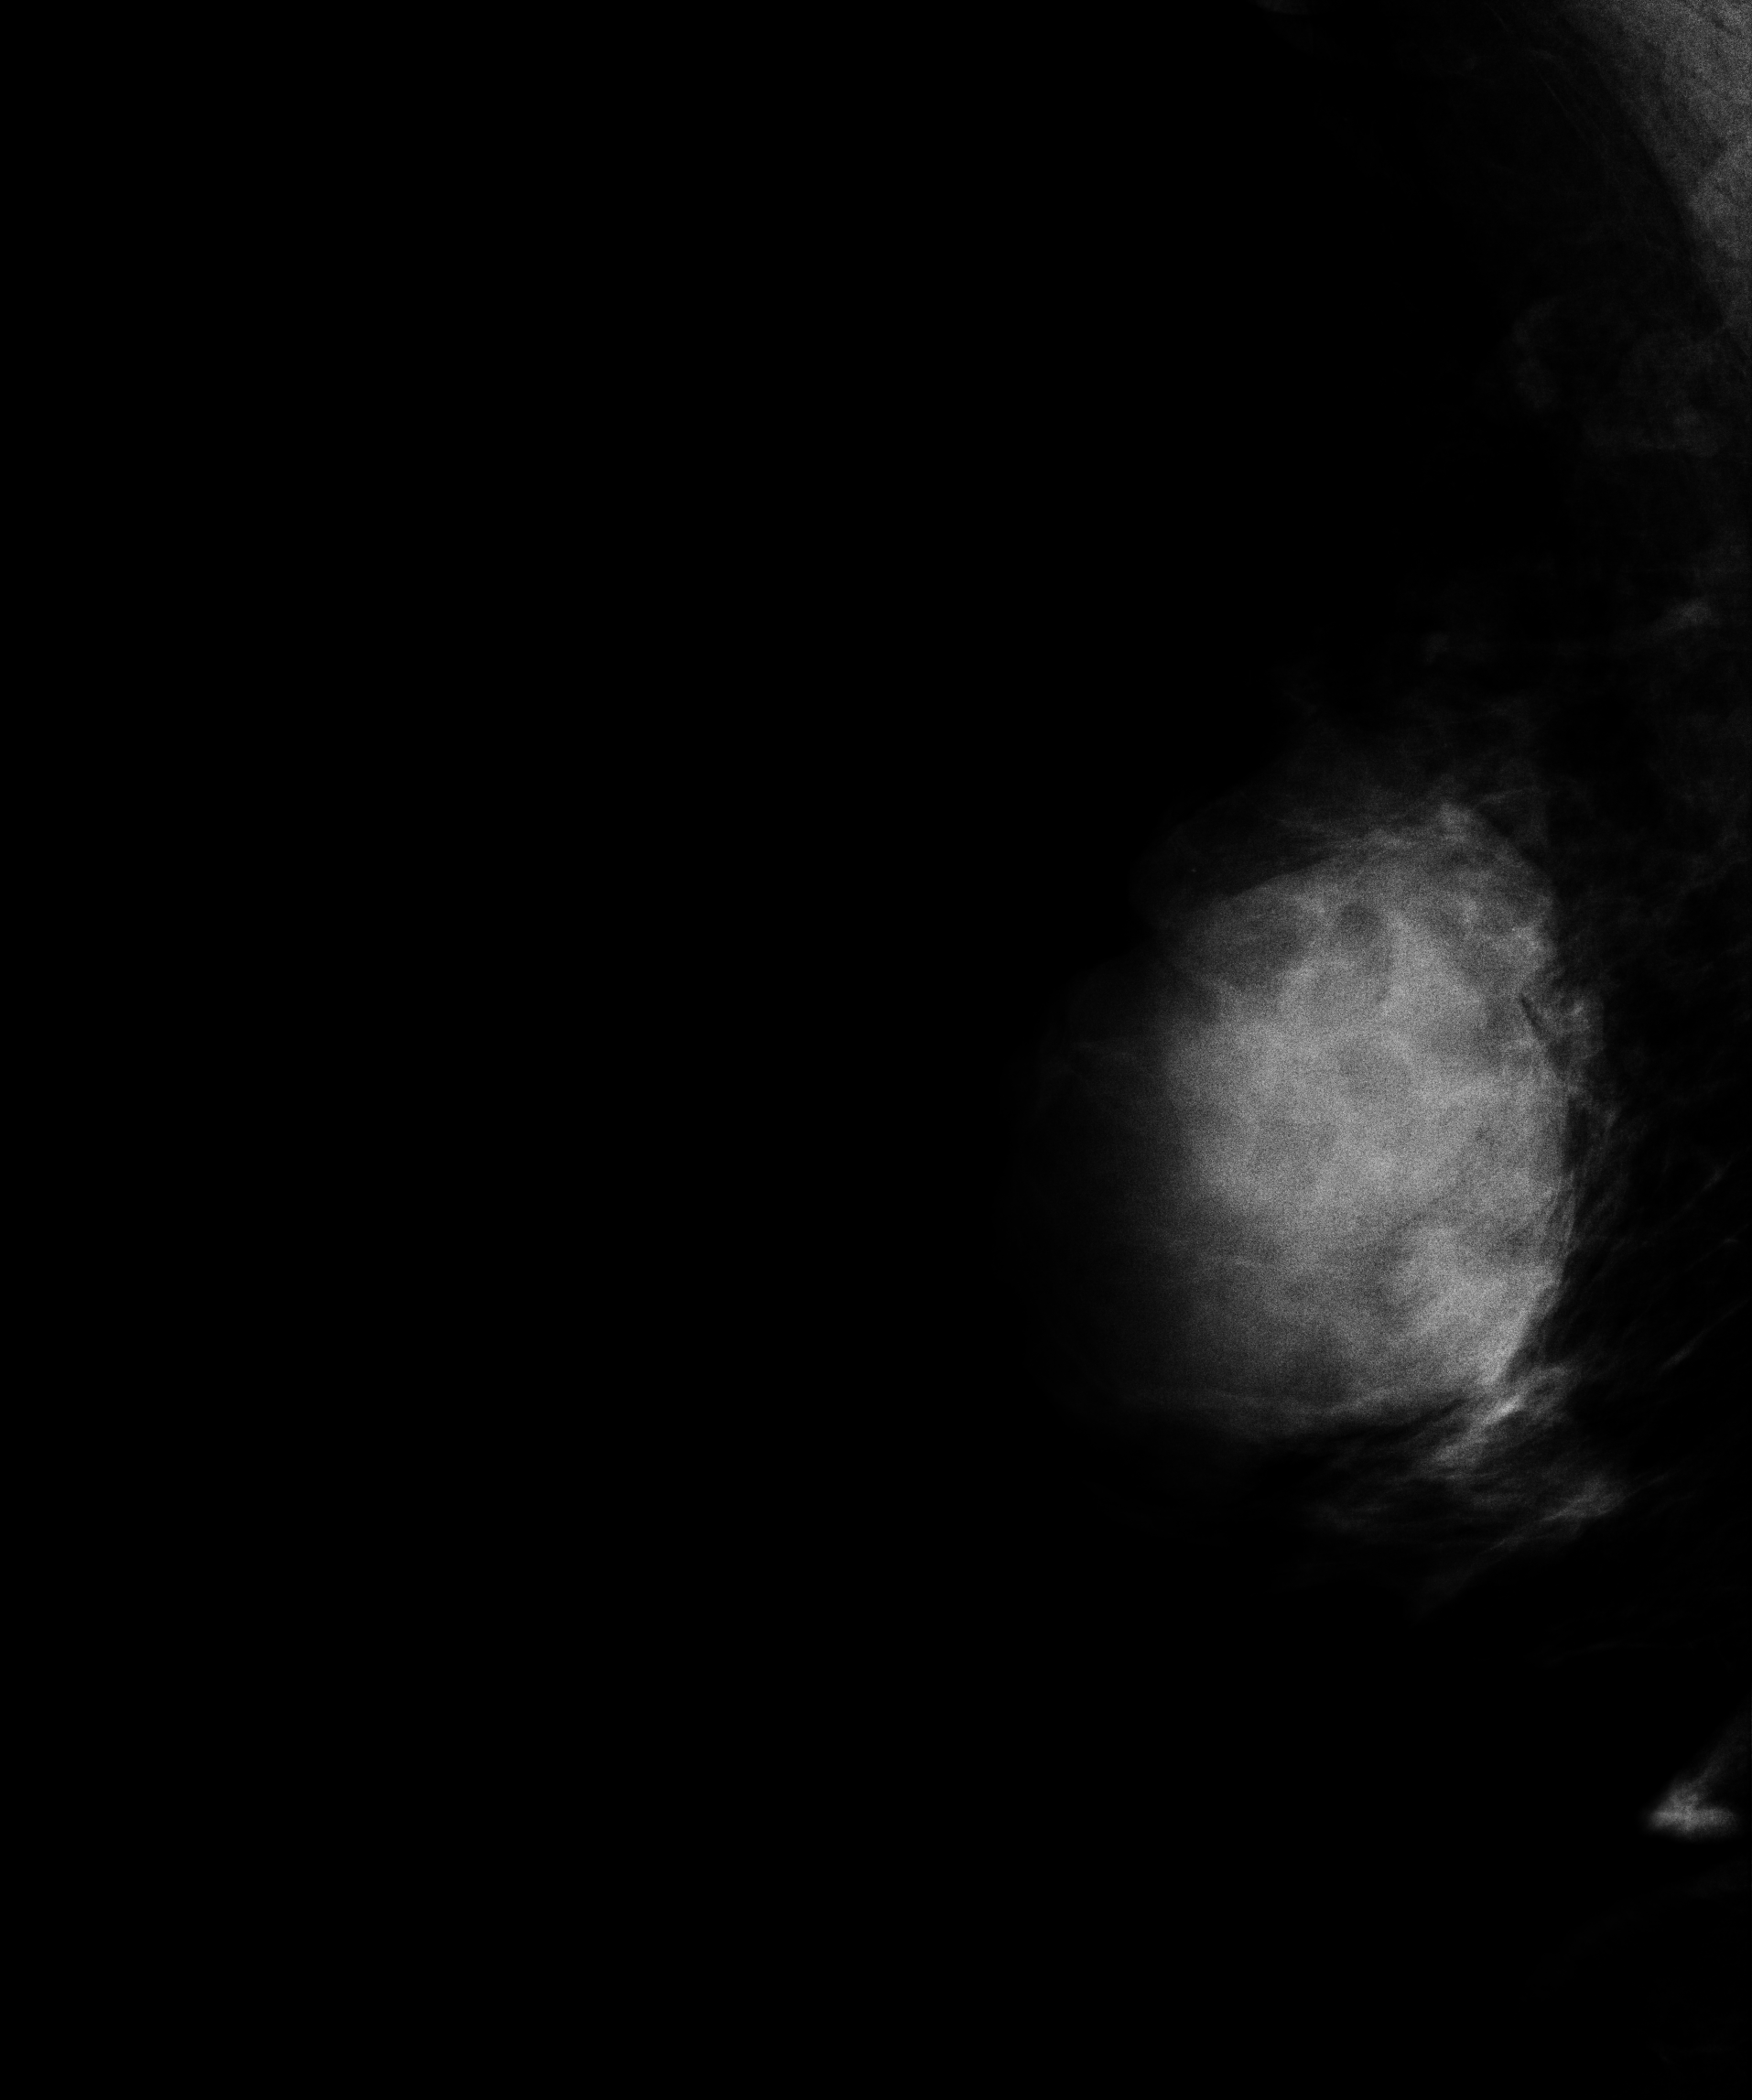
Mammogram — right CC. Patient age 47.
This breast has a mass, pathology-confirmed benign.